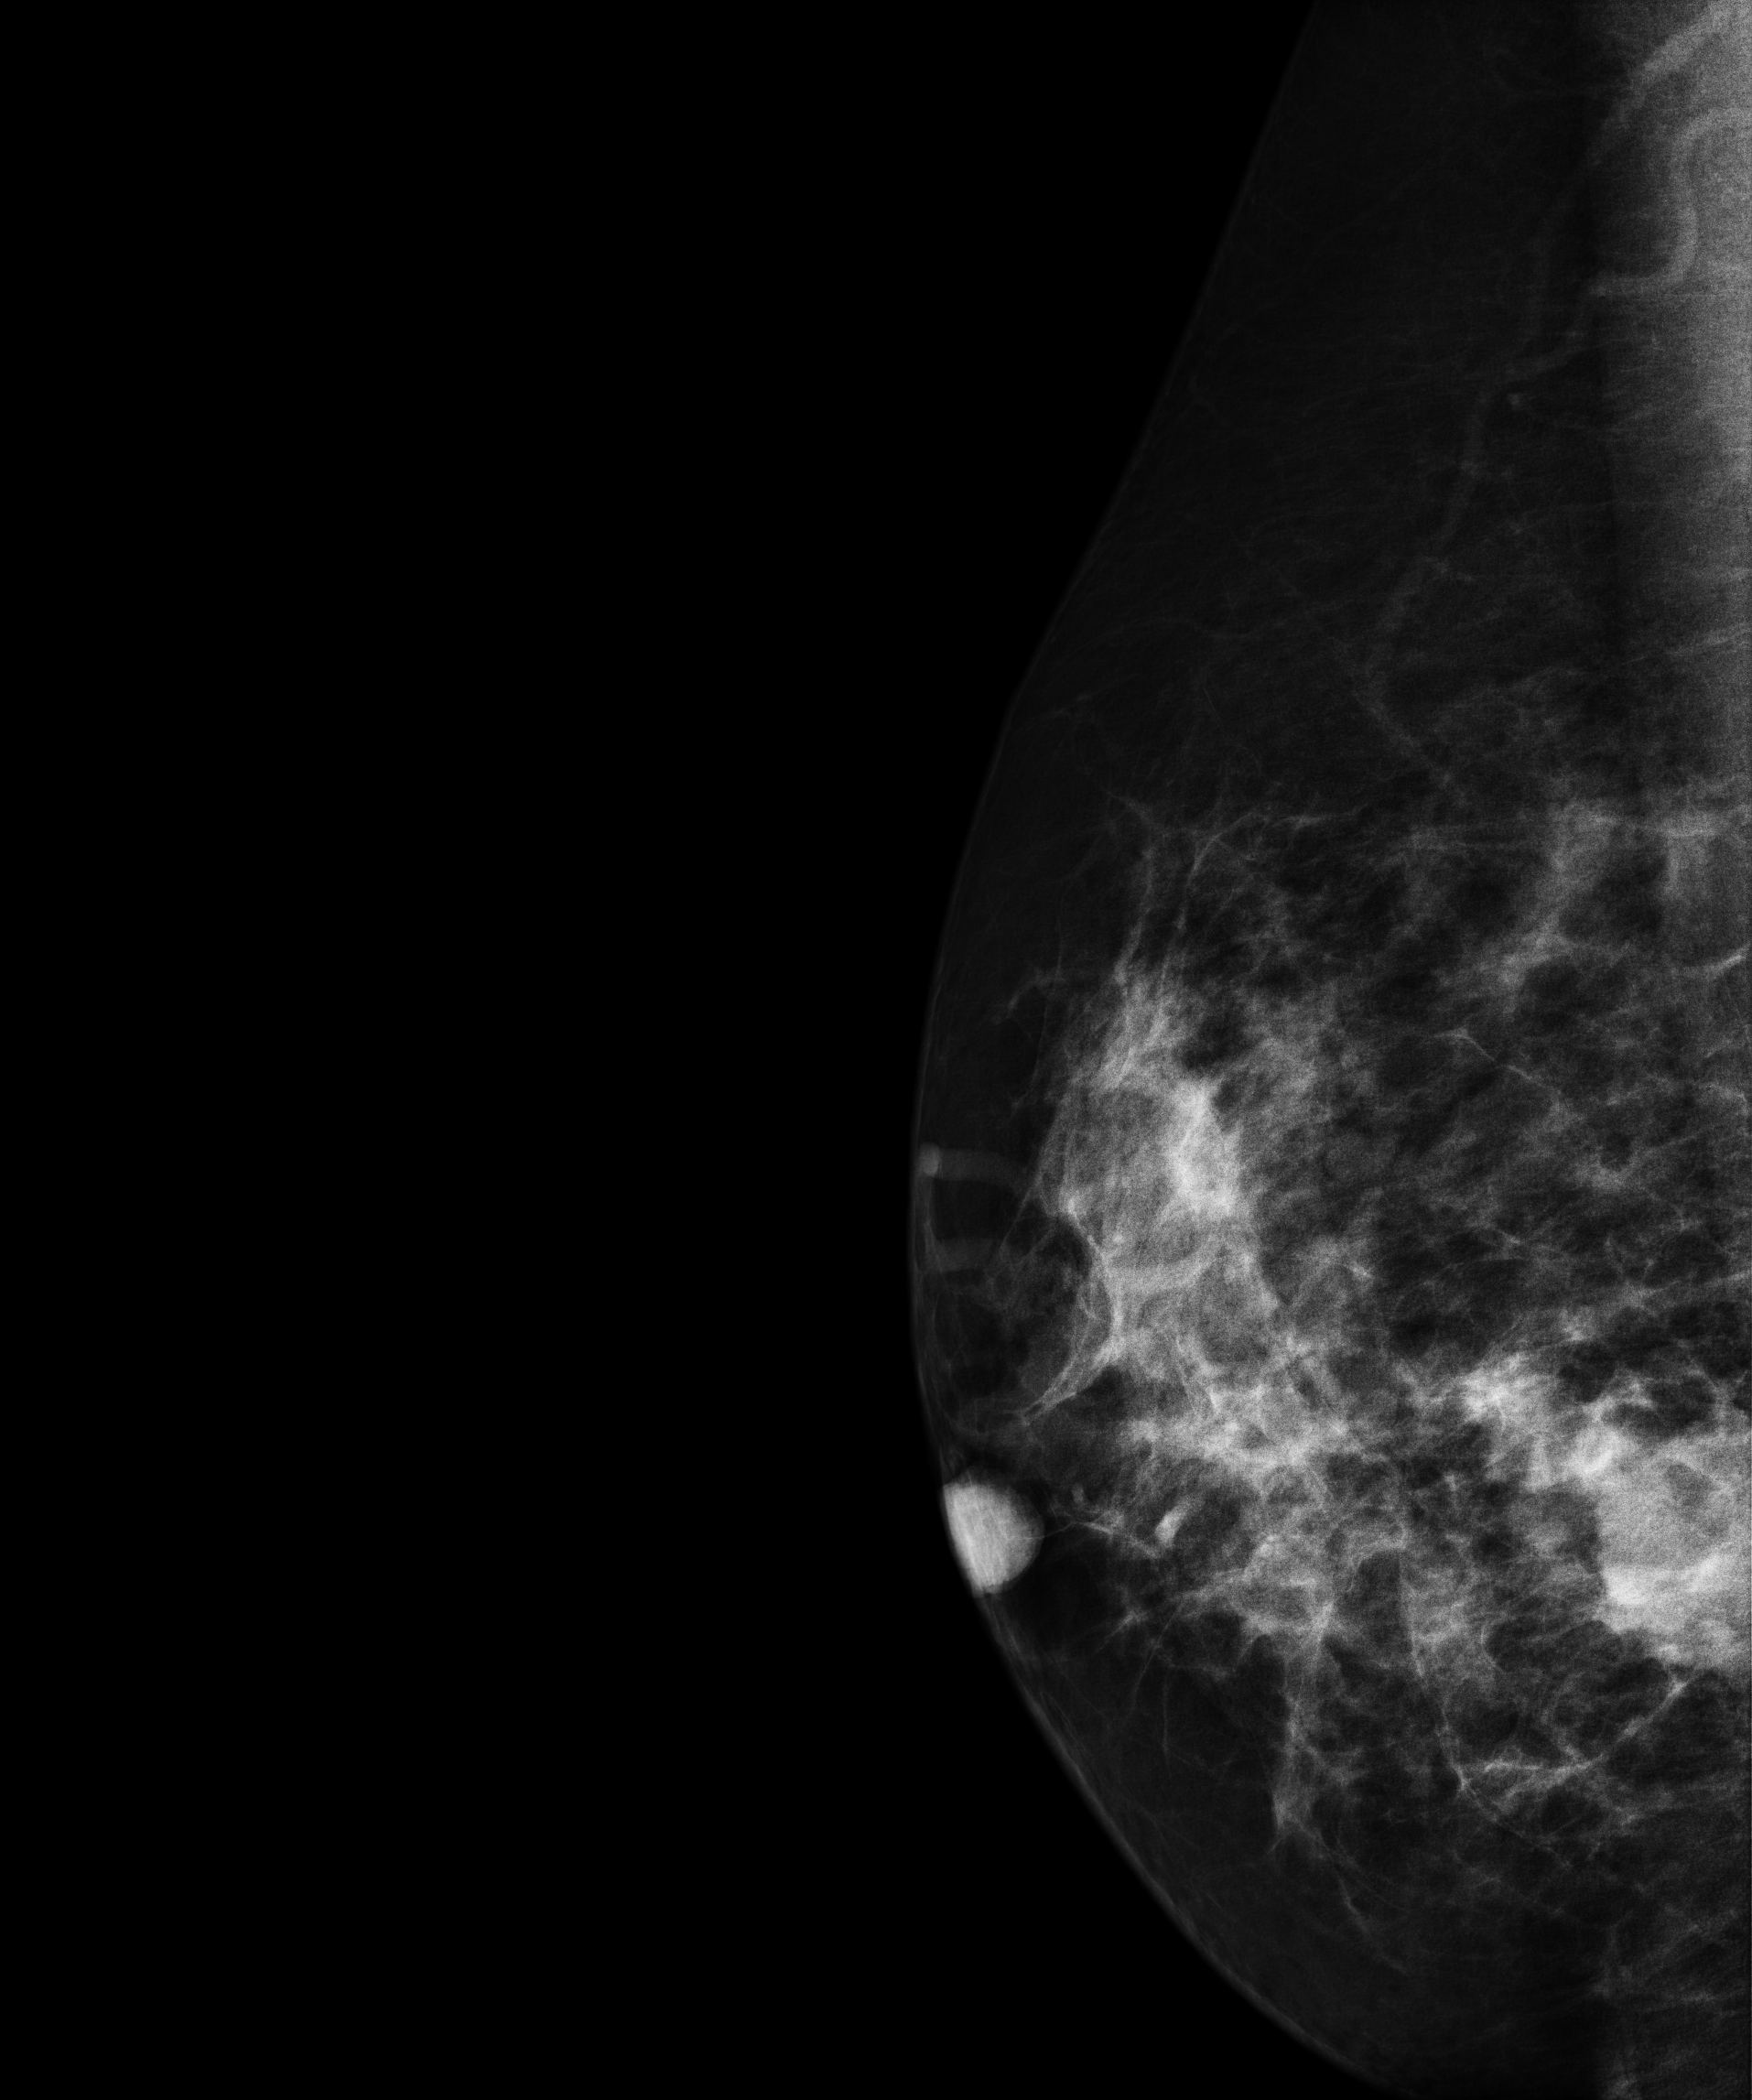
MLO mammogram of the right breast. 44 y/o patient.
This breast has a mass, pathology-confirmed malignant. Molecular subtype: luminal B.